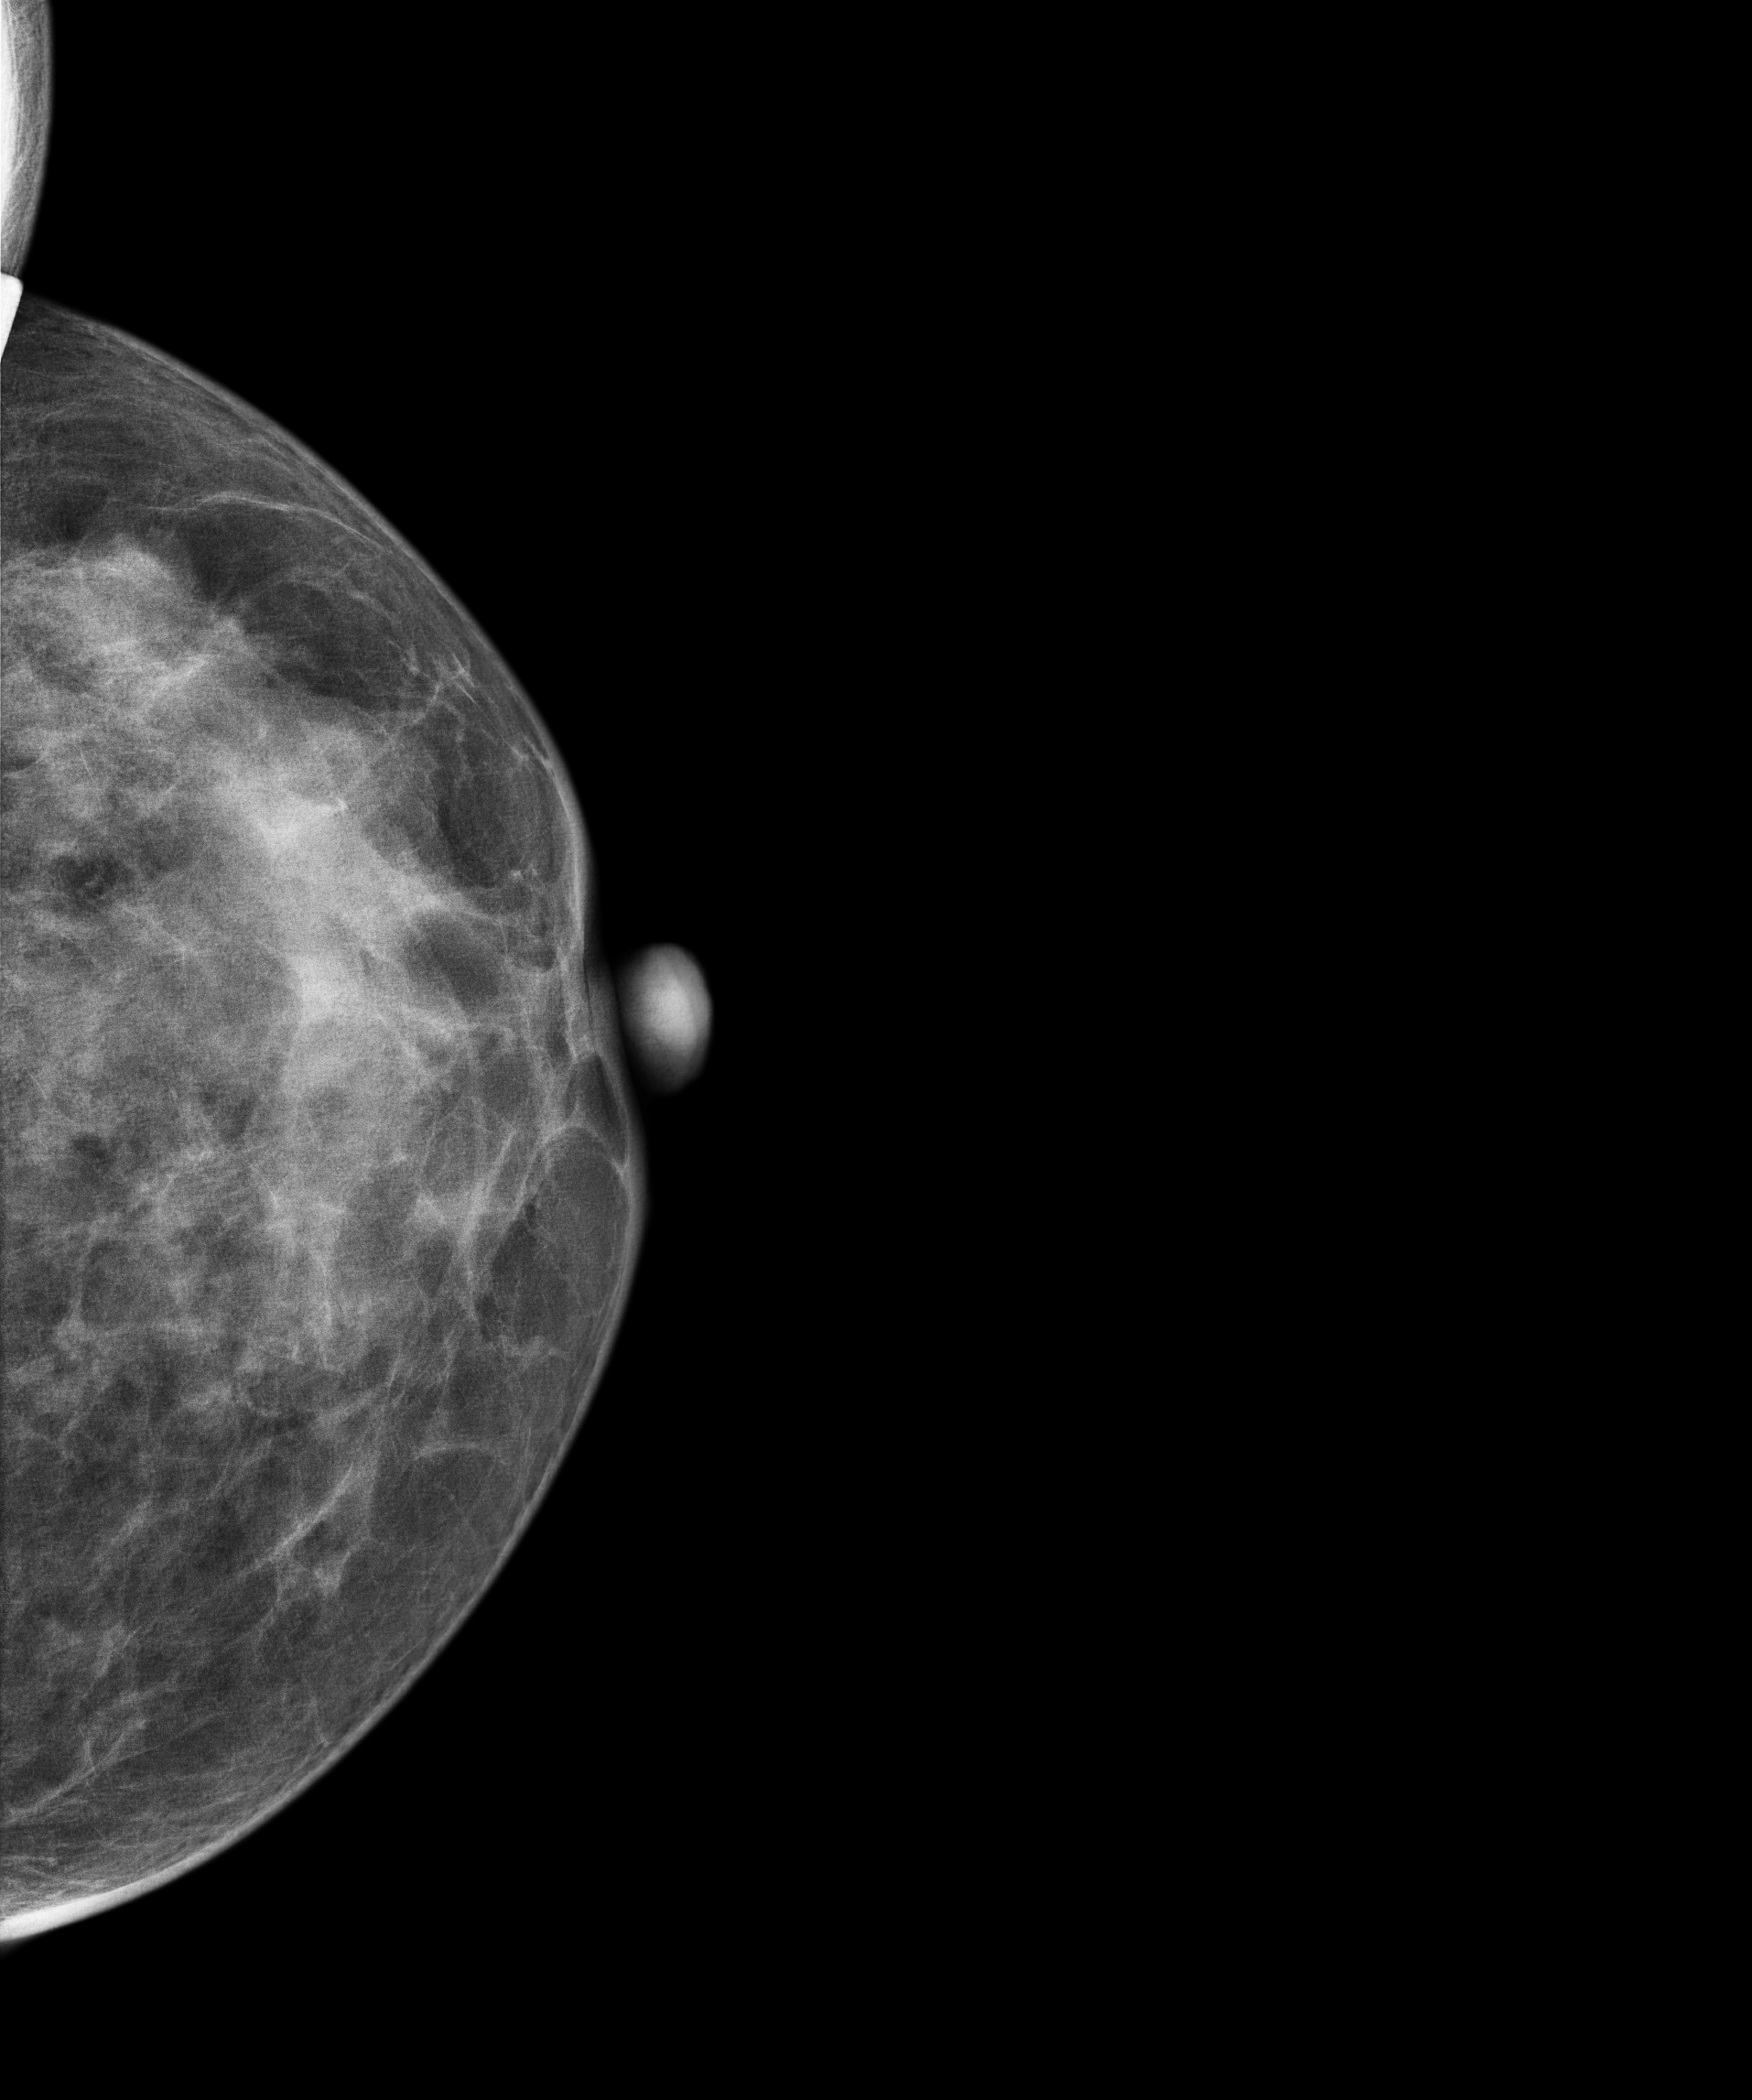
Mammogram — left CC. 47 y/o patient.
Contralateral breast — no documented abnormality on this side.